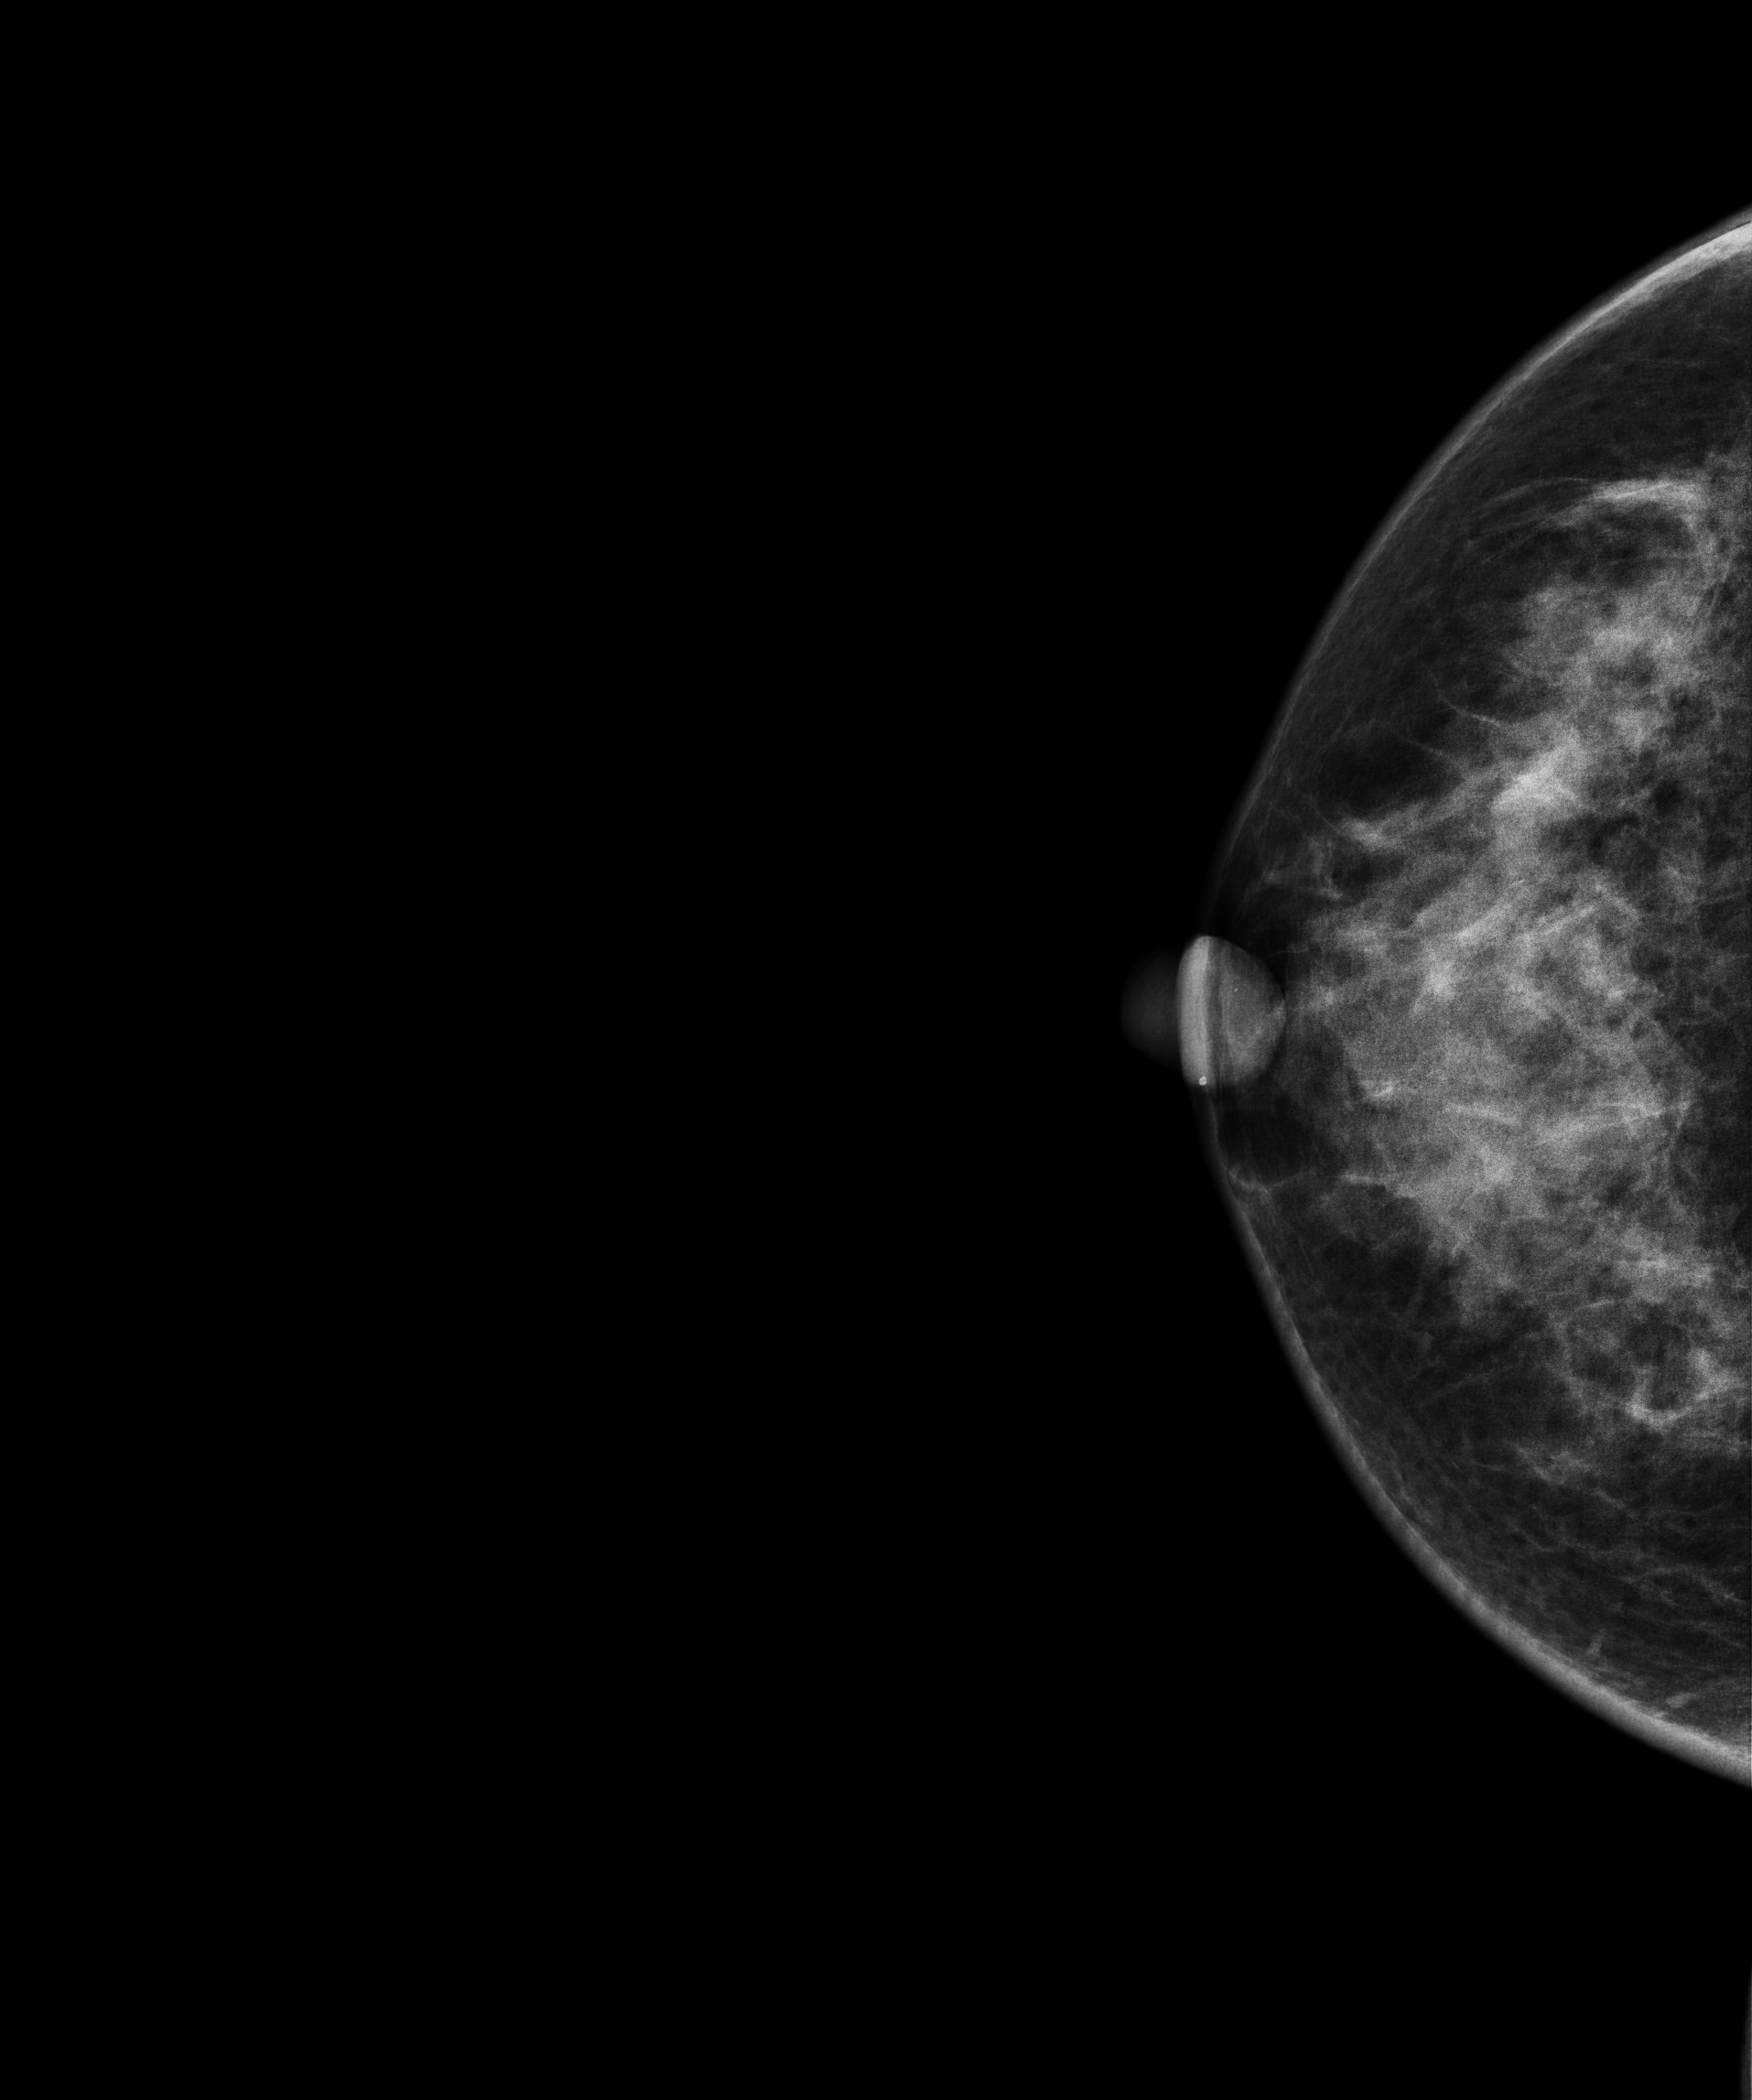
Mammogram — right cranio-caudal. 53 y/o patient.
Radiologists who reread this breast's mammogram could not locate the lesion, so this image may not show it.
This breast has a mass, biopsy-proven benign.